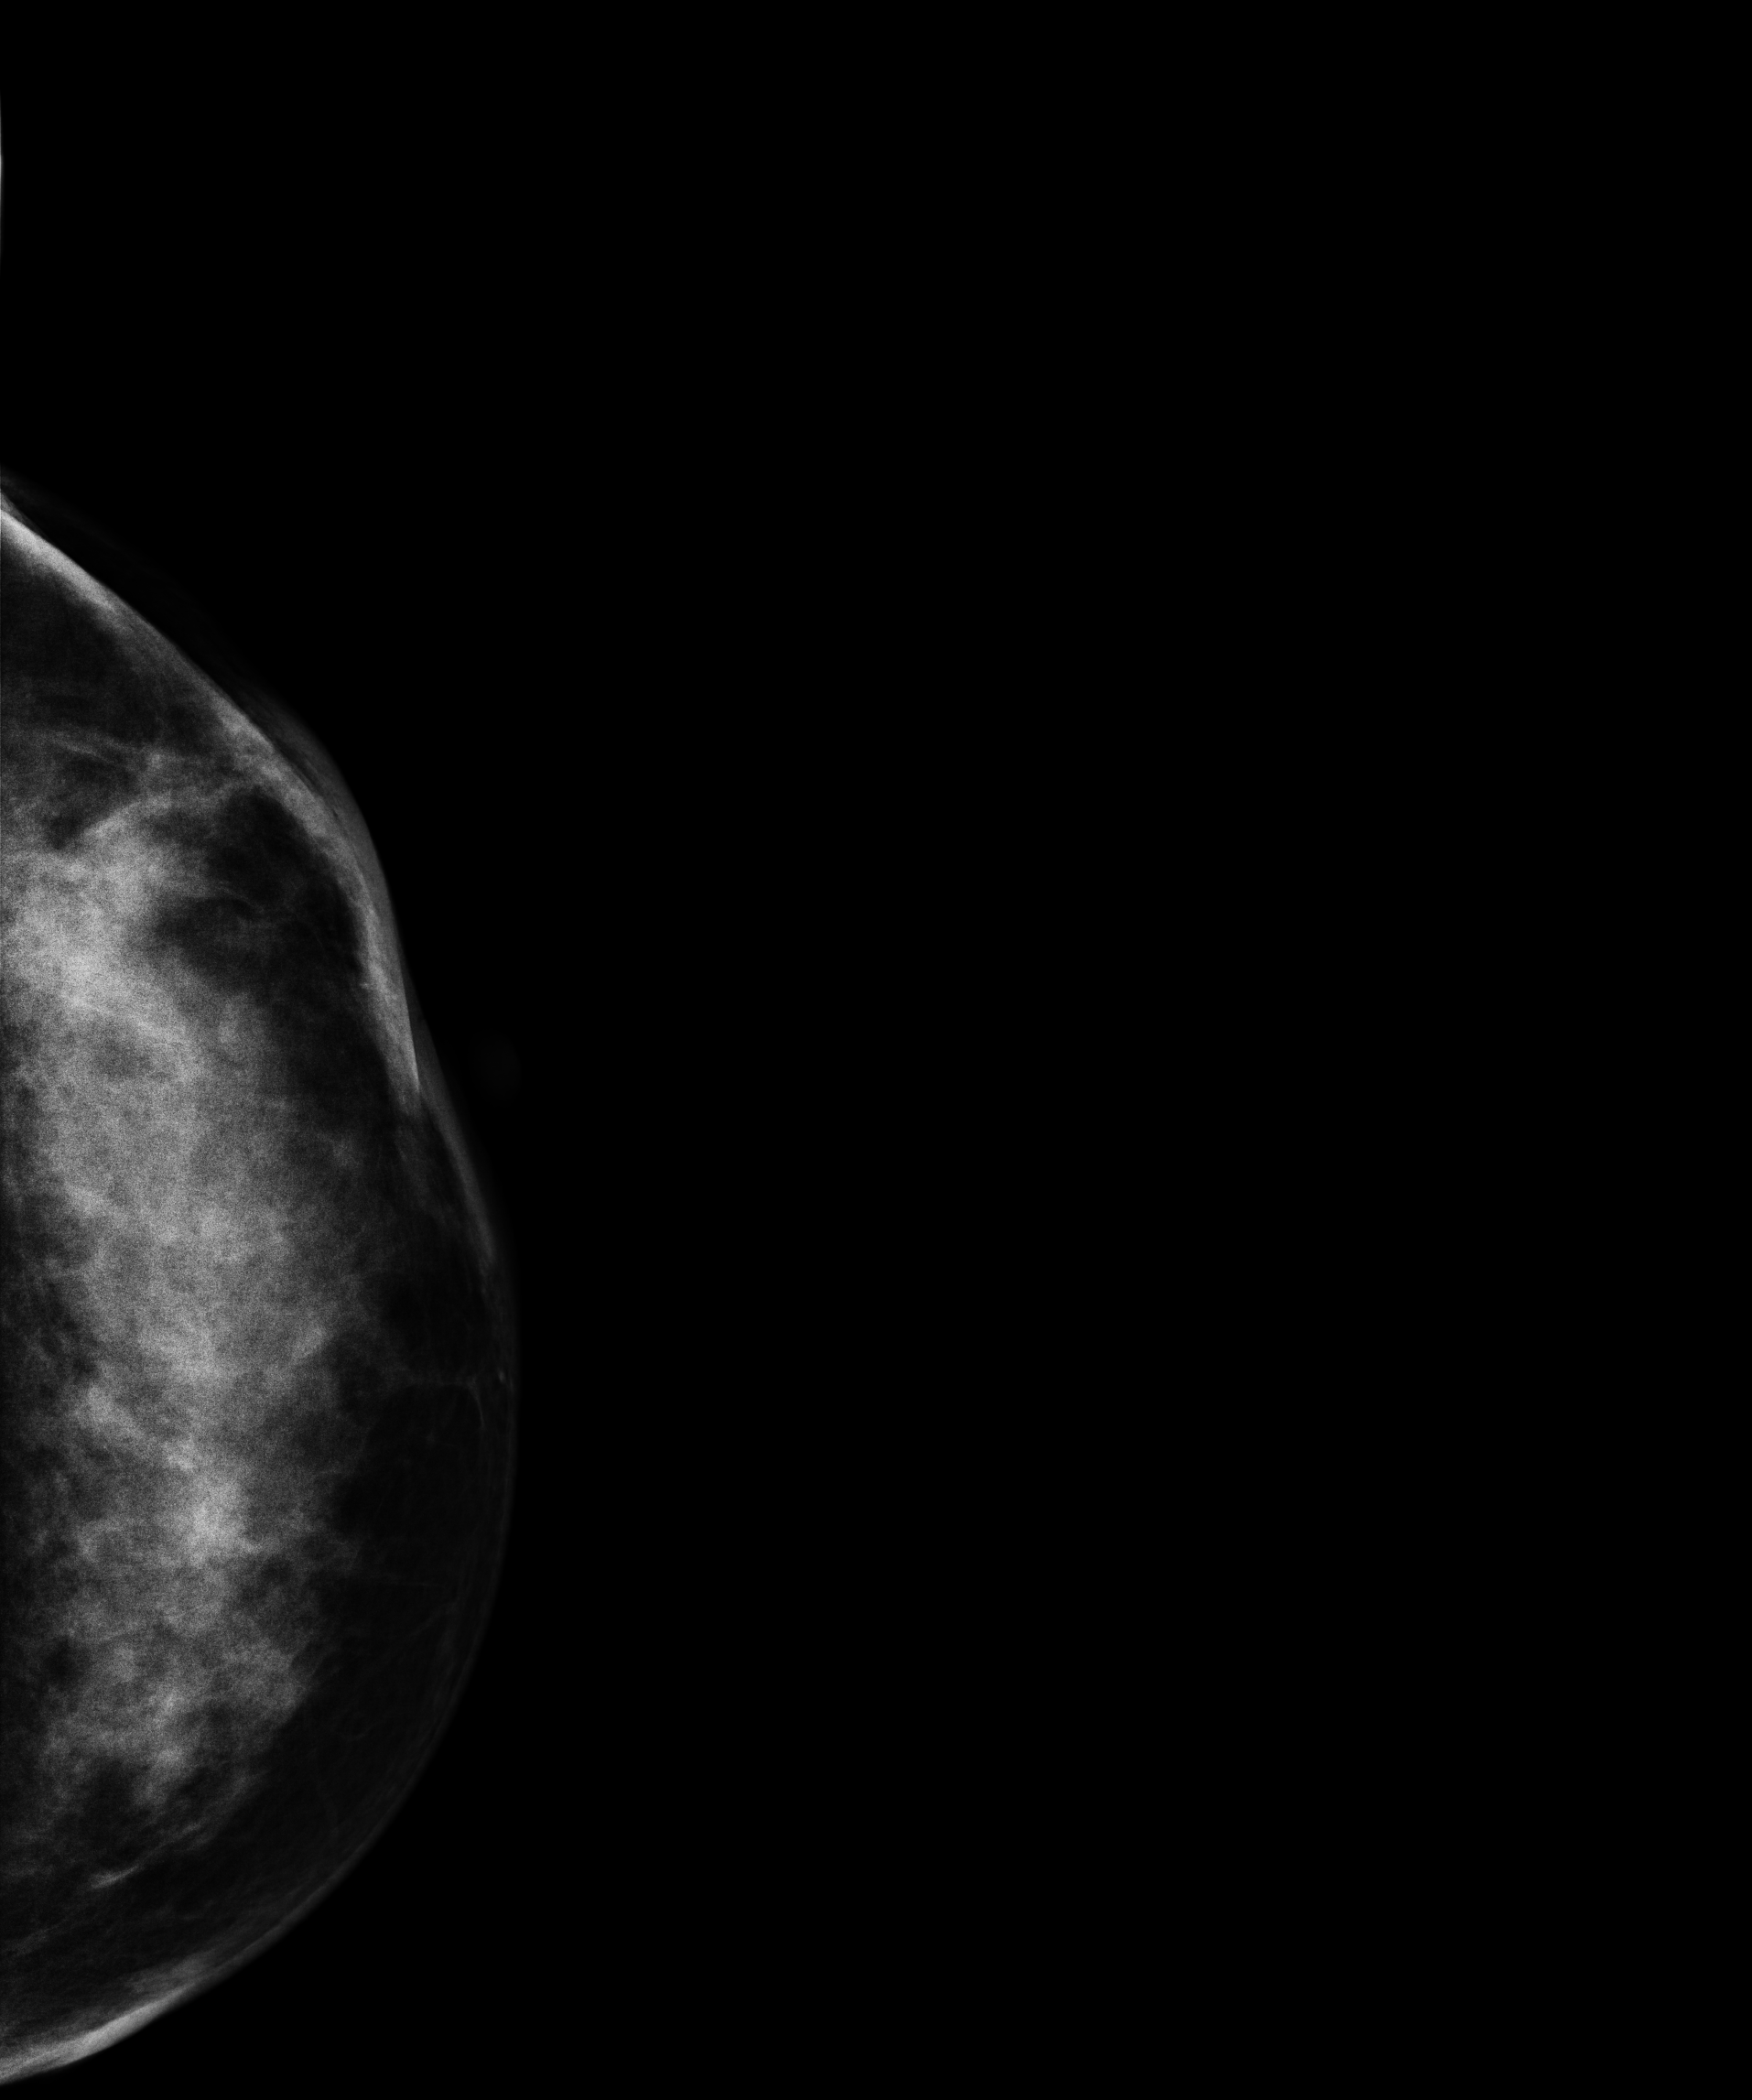
Digital mammography. Left breast, cranio-caudal projection. 47-year-old patient.
This breast has a mass, biopsy-confirmed malignant.